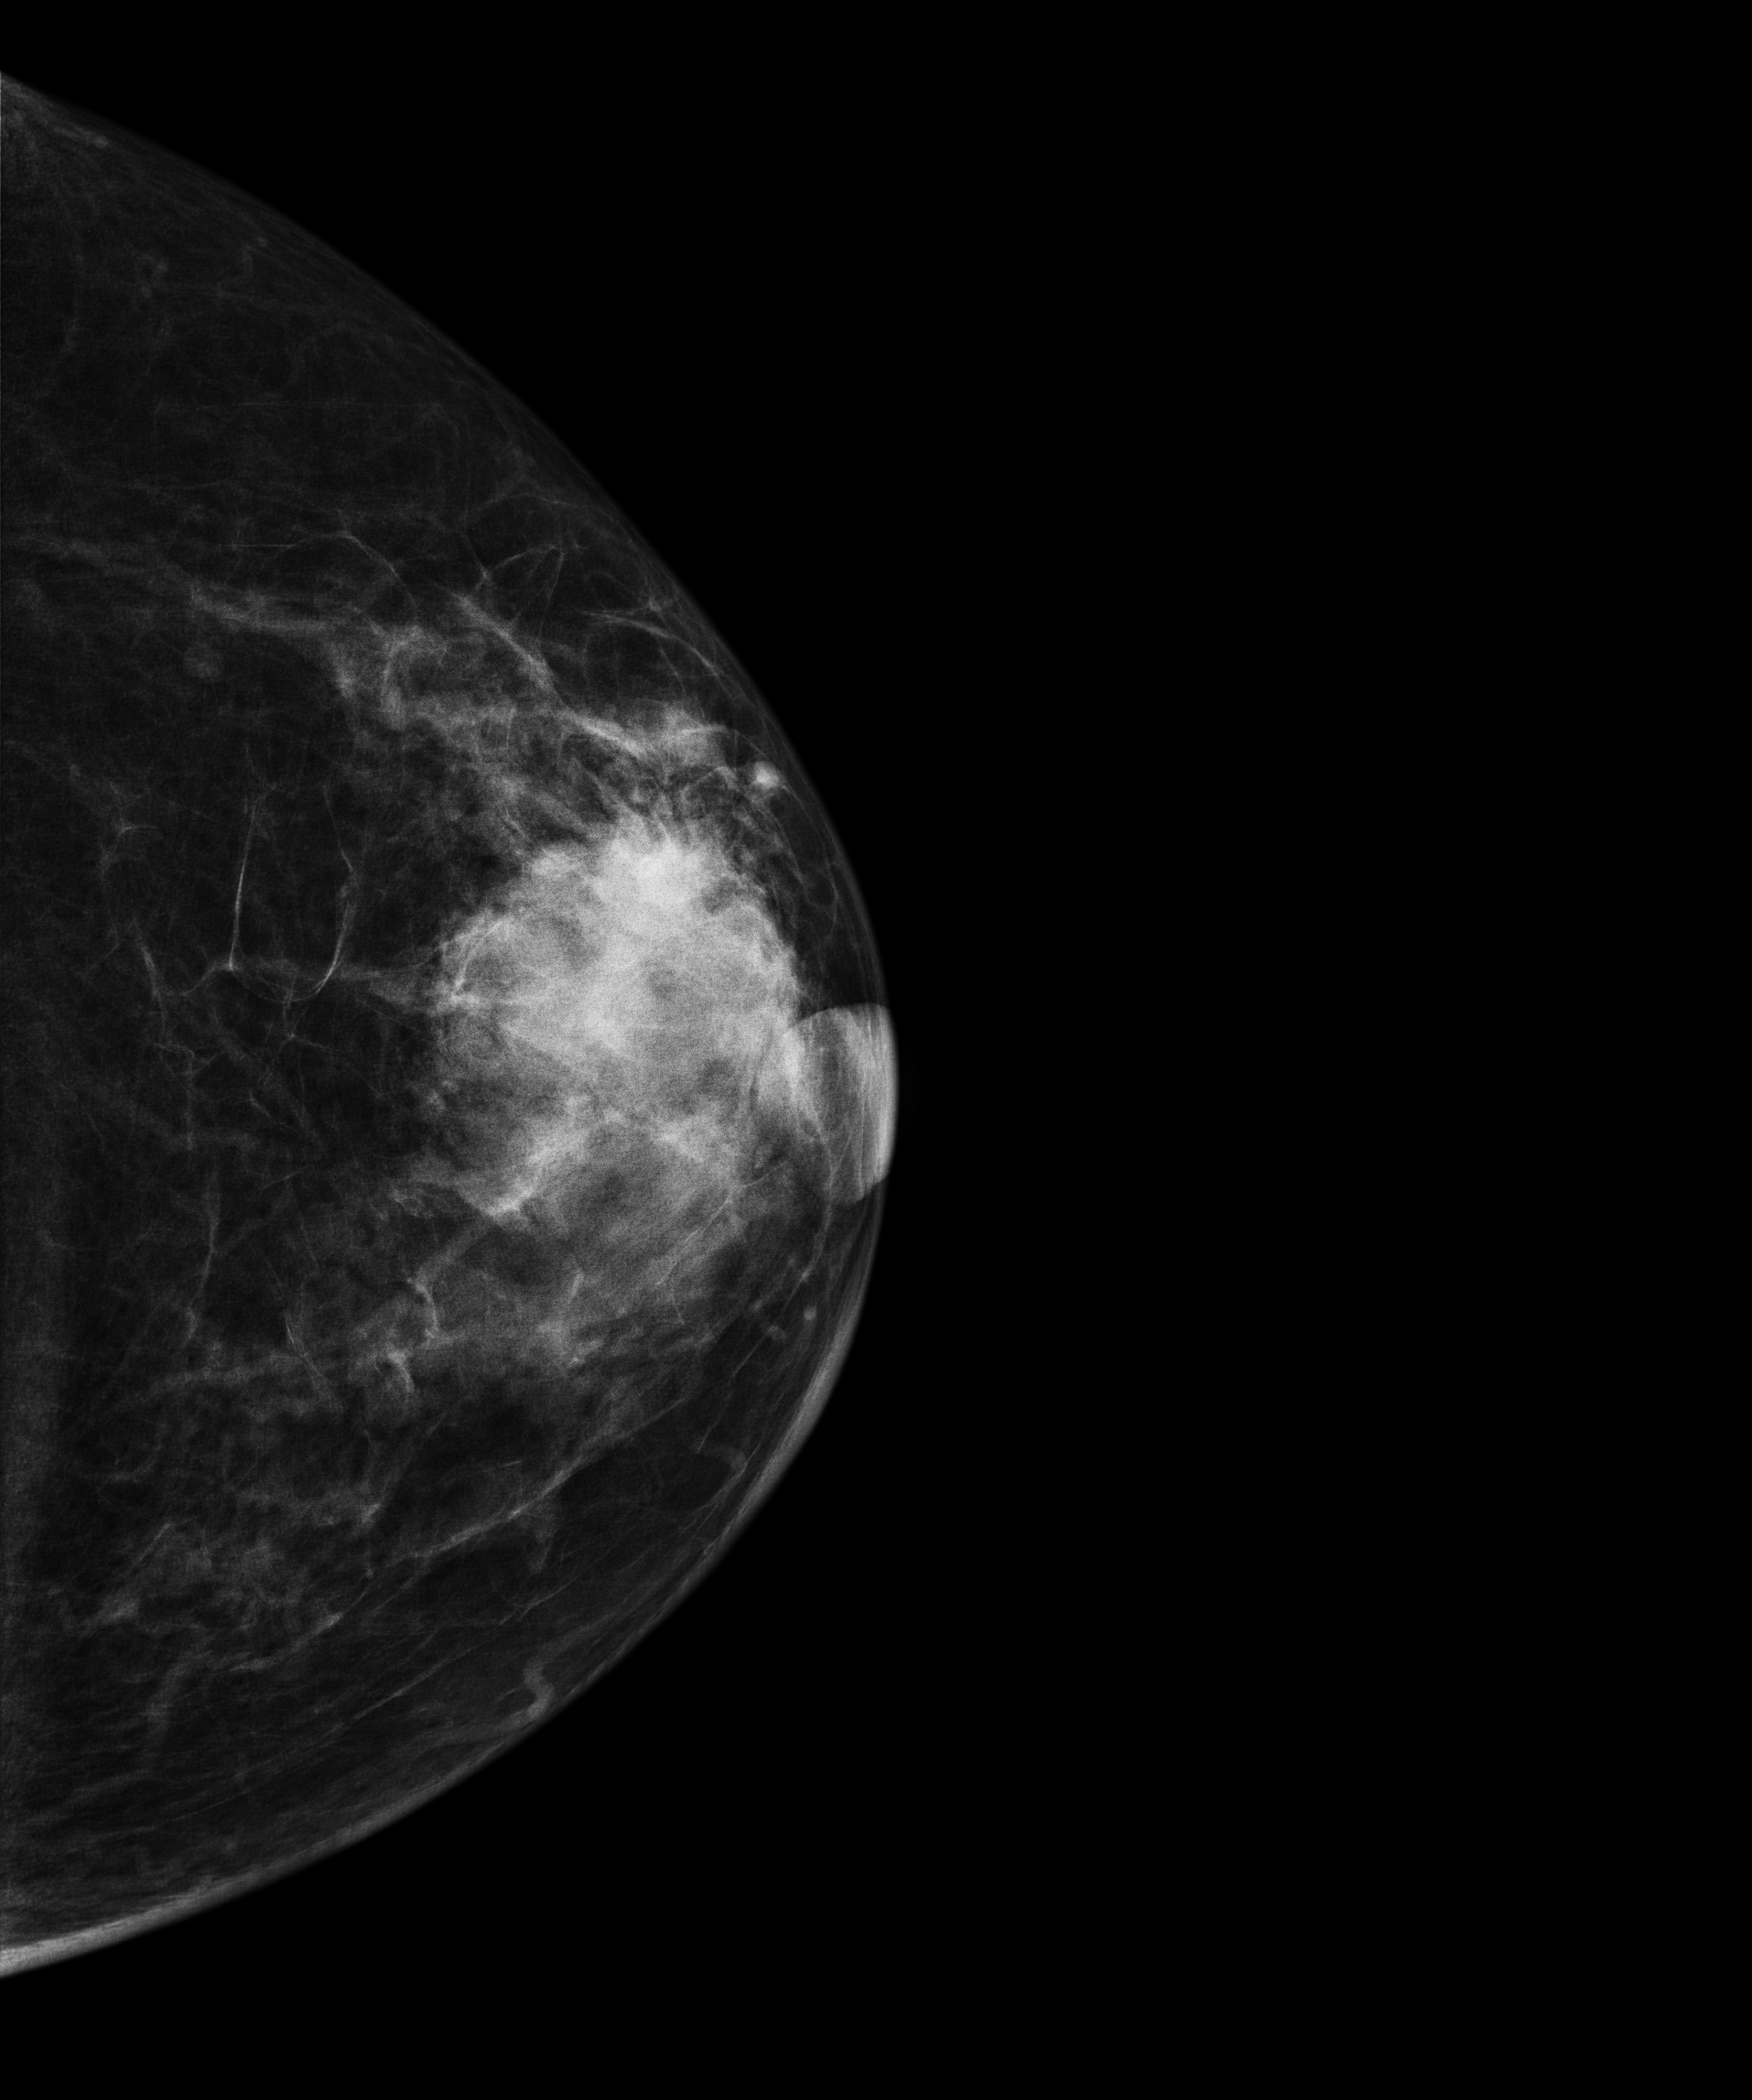
Mammogram, left breast, cranio-caudal view. 67-year-old patient.
This breast has a mass, biopsy-proven malignant. Molecular subtype: luminal A.